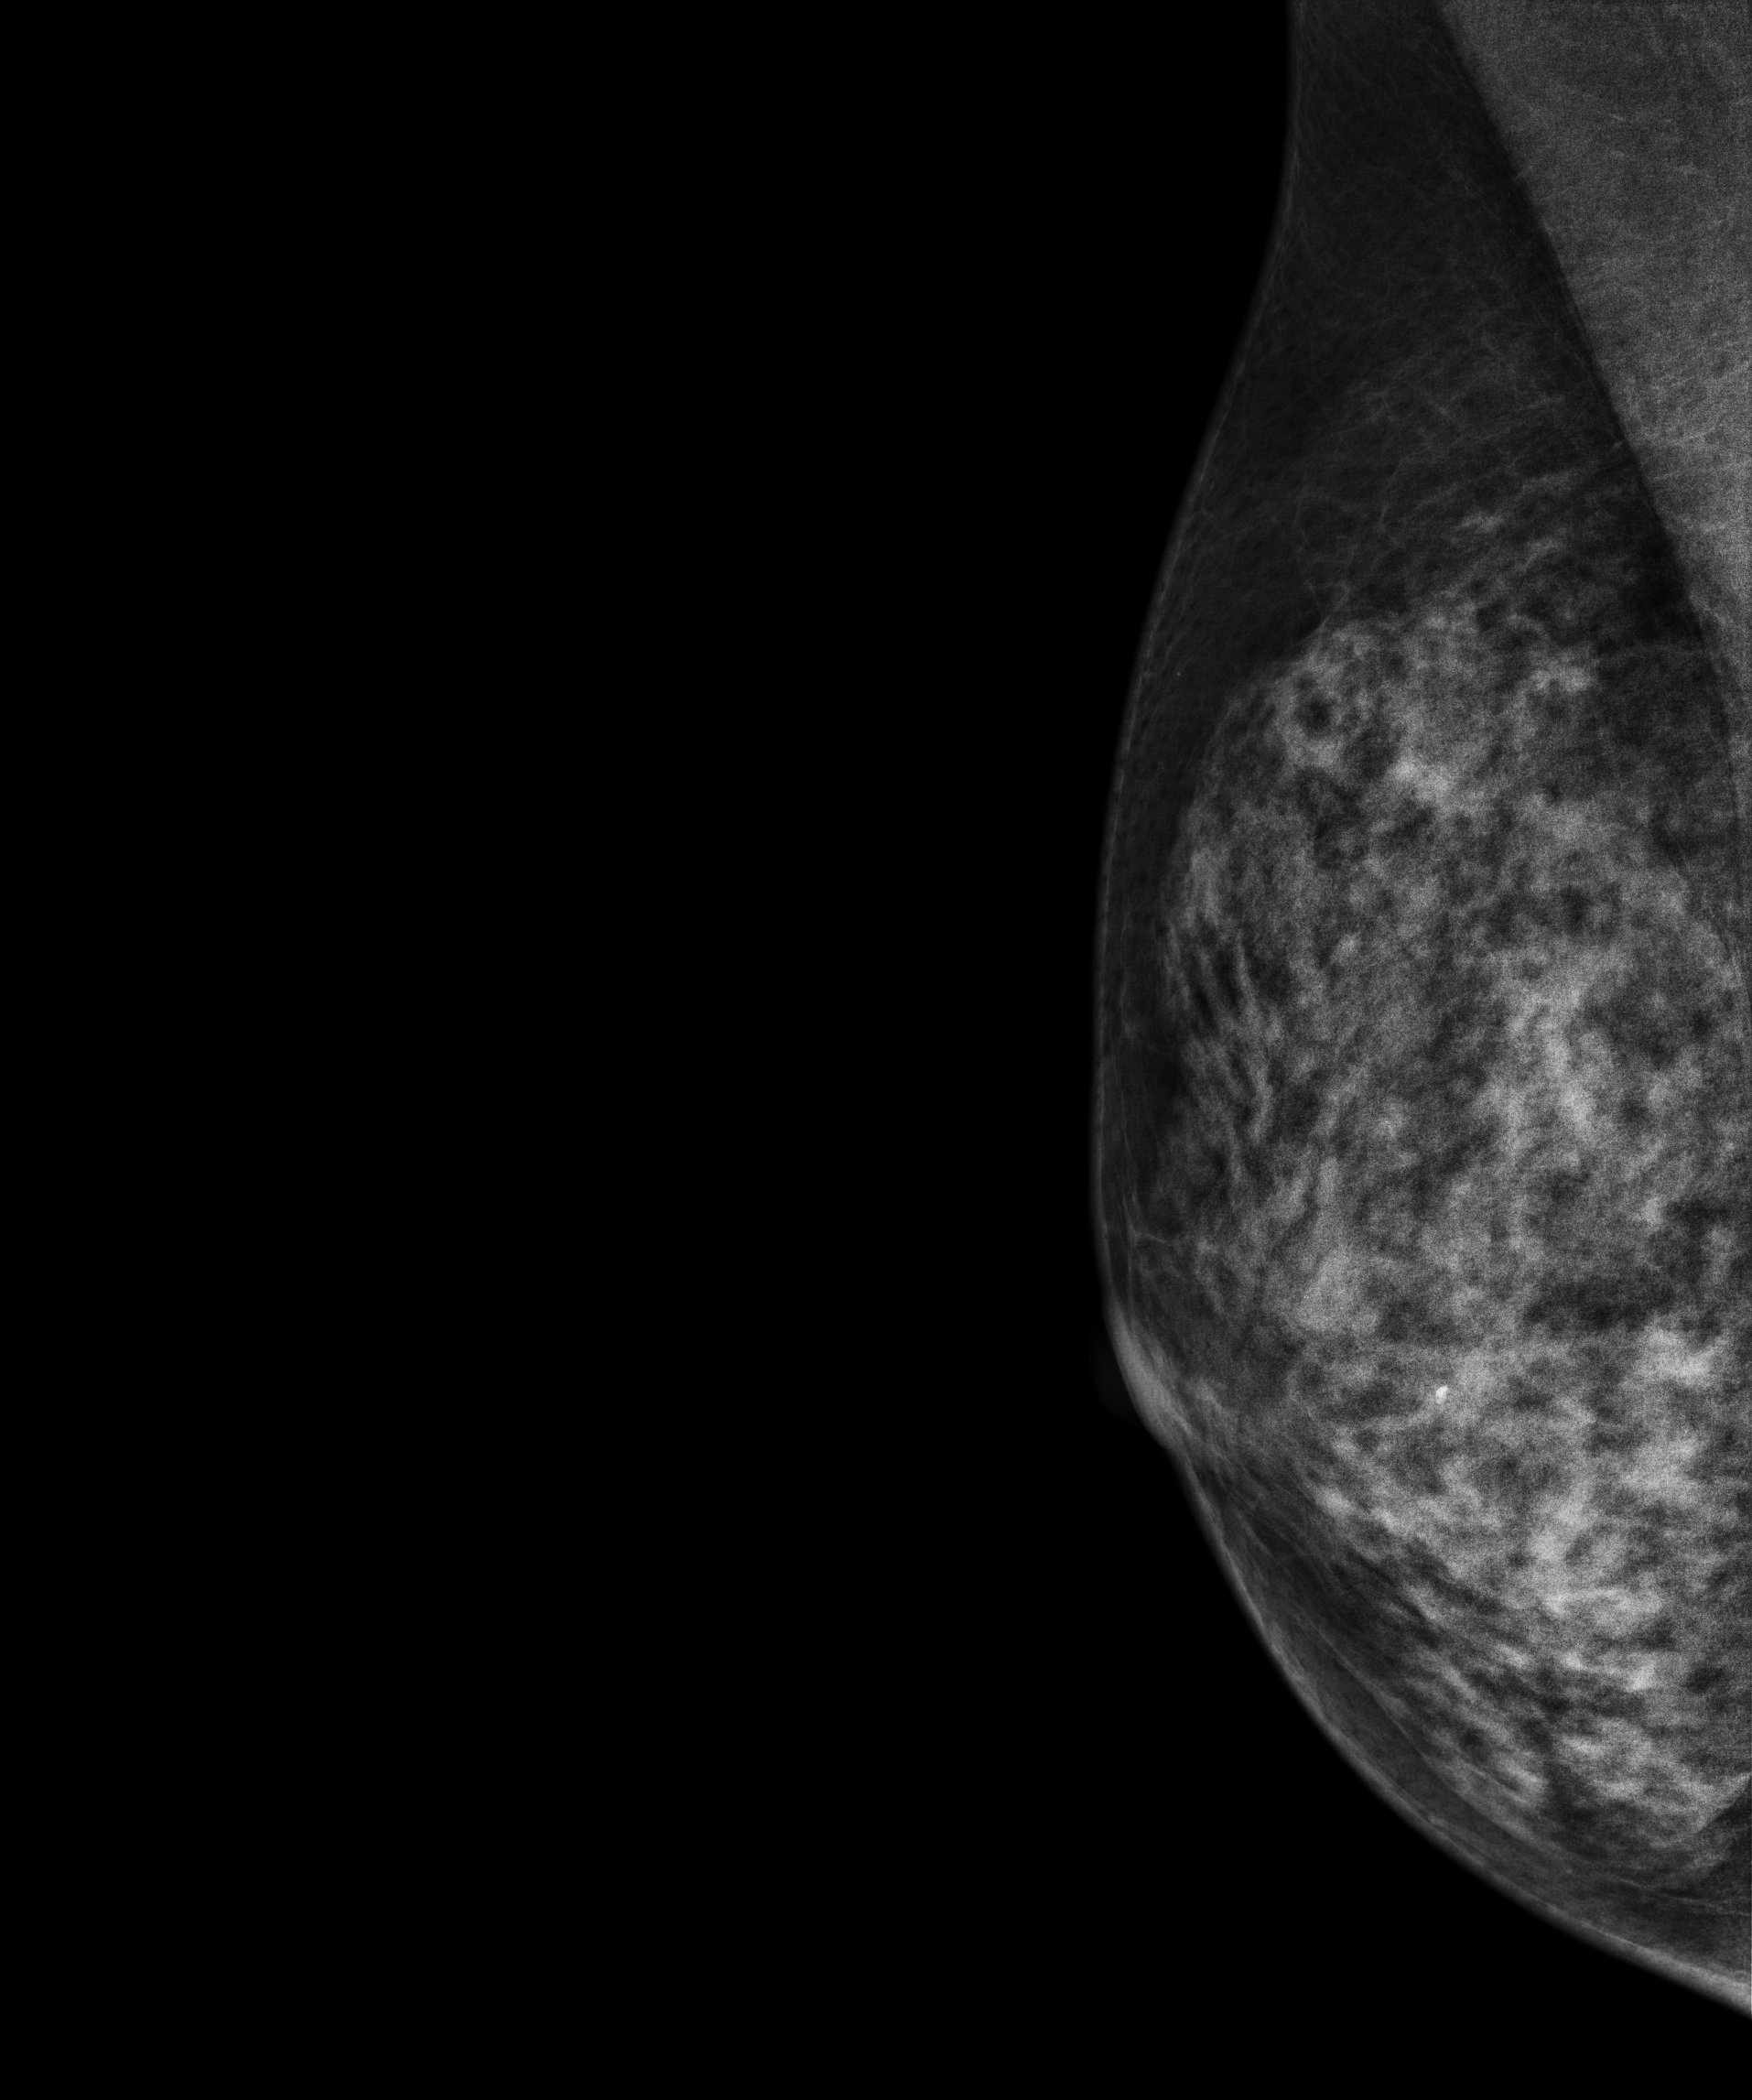
Mammogram — right MLO. 53 y/o patient.
Contralateral breast — no documented abnormality on this side.